Right-breast mammogram, CC. 45 y/o patient.
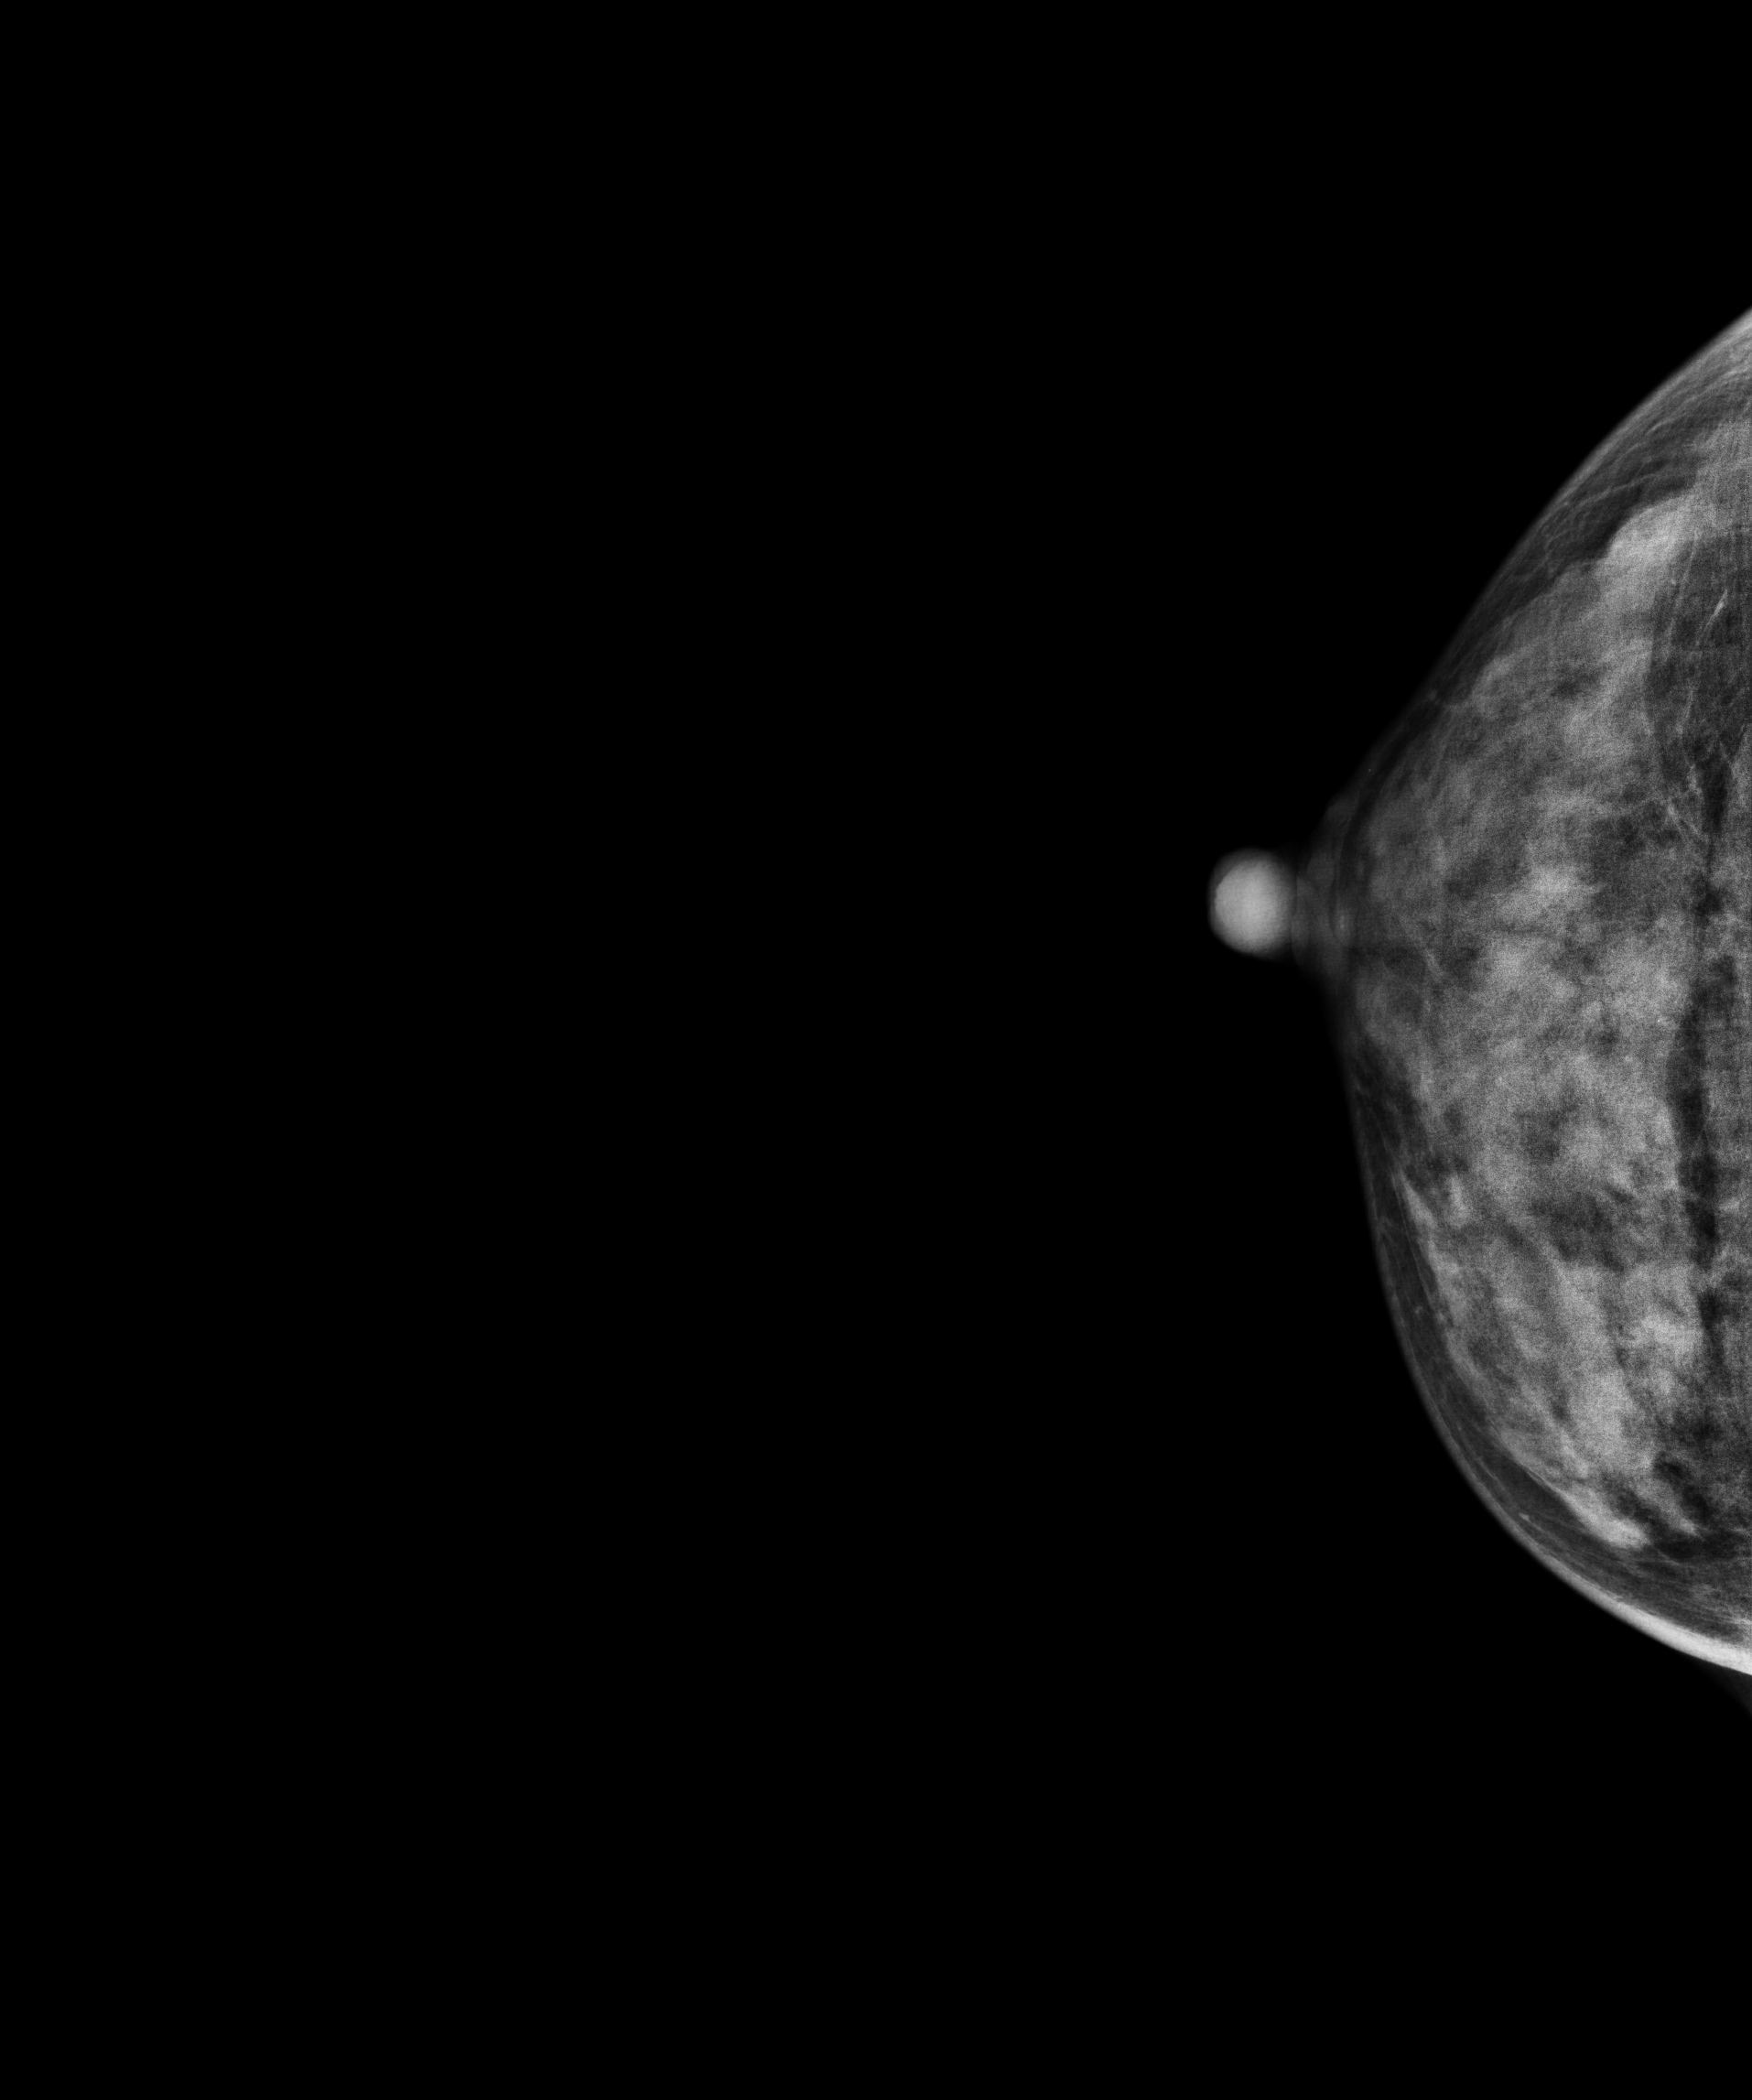
This breast has a mass, pathology-confirmed malignant.